Mammogram — right MLO. 45-year-old patient.
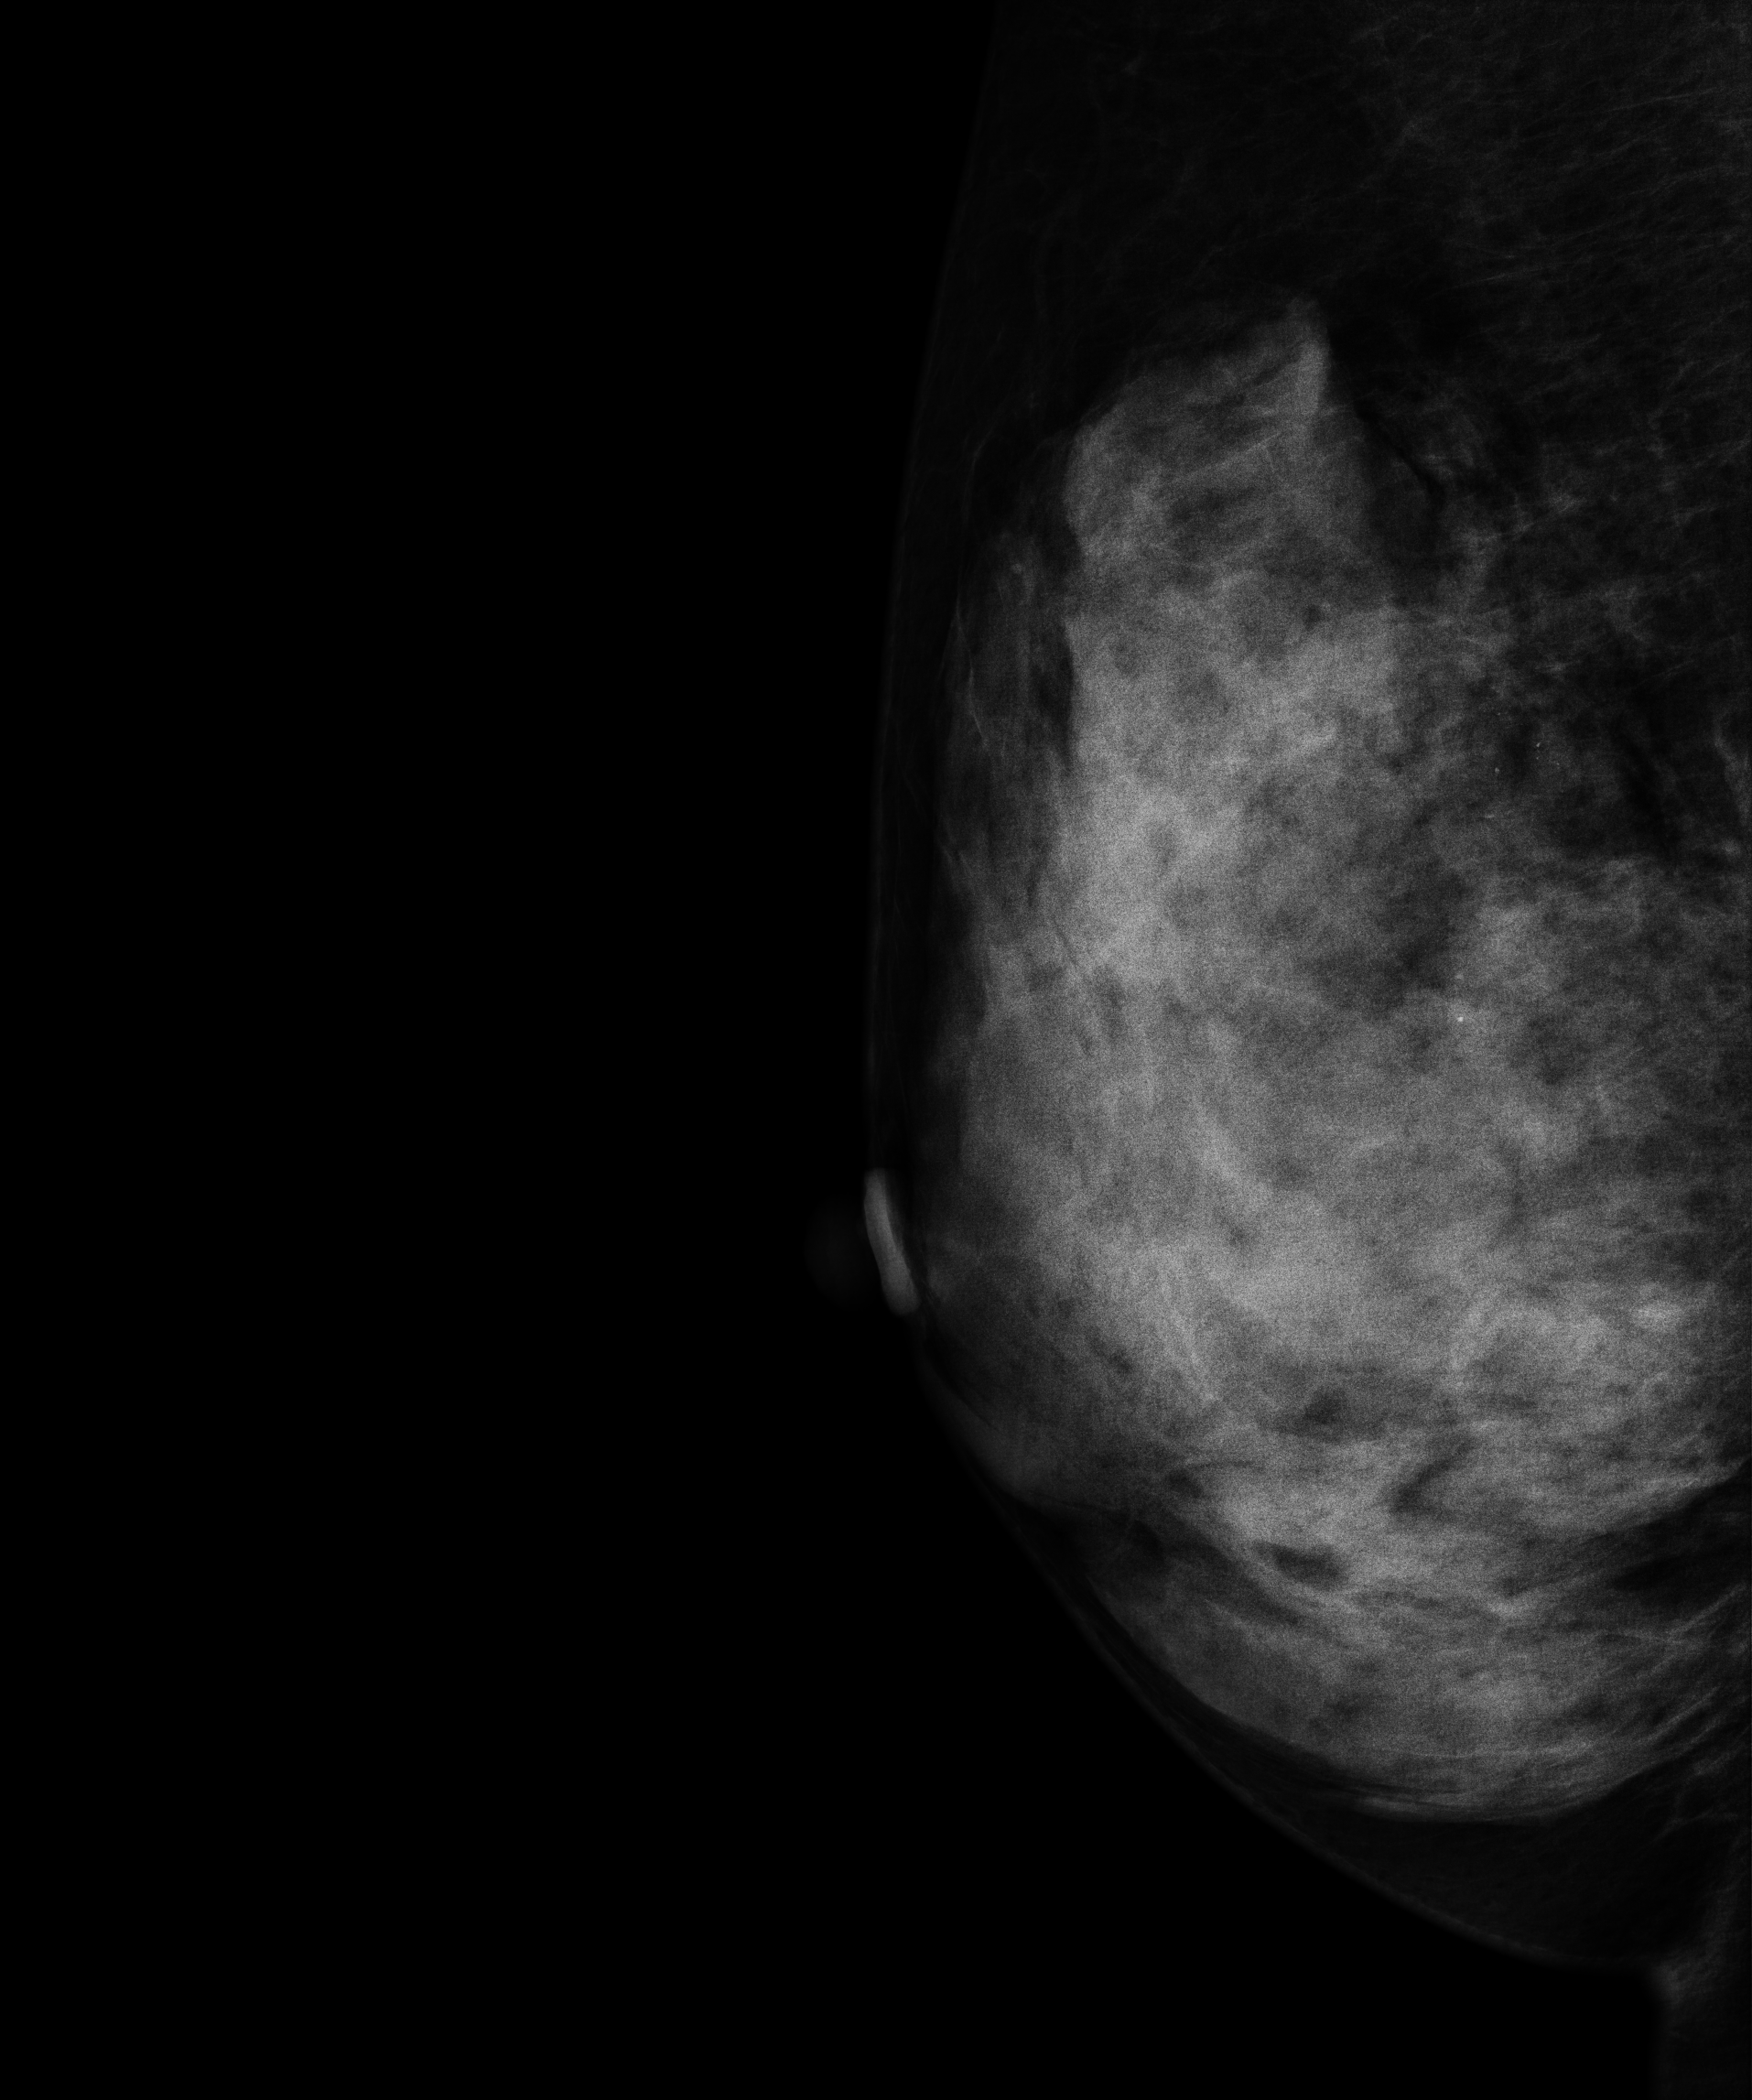
Contralateral breast — no documented abnormality on this side.